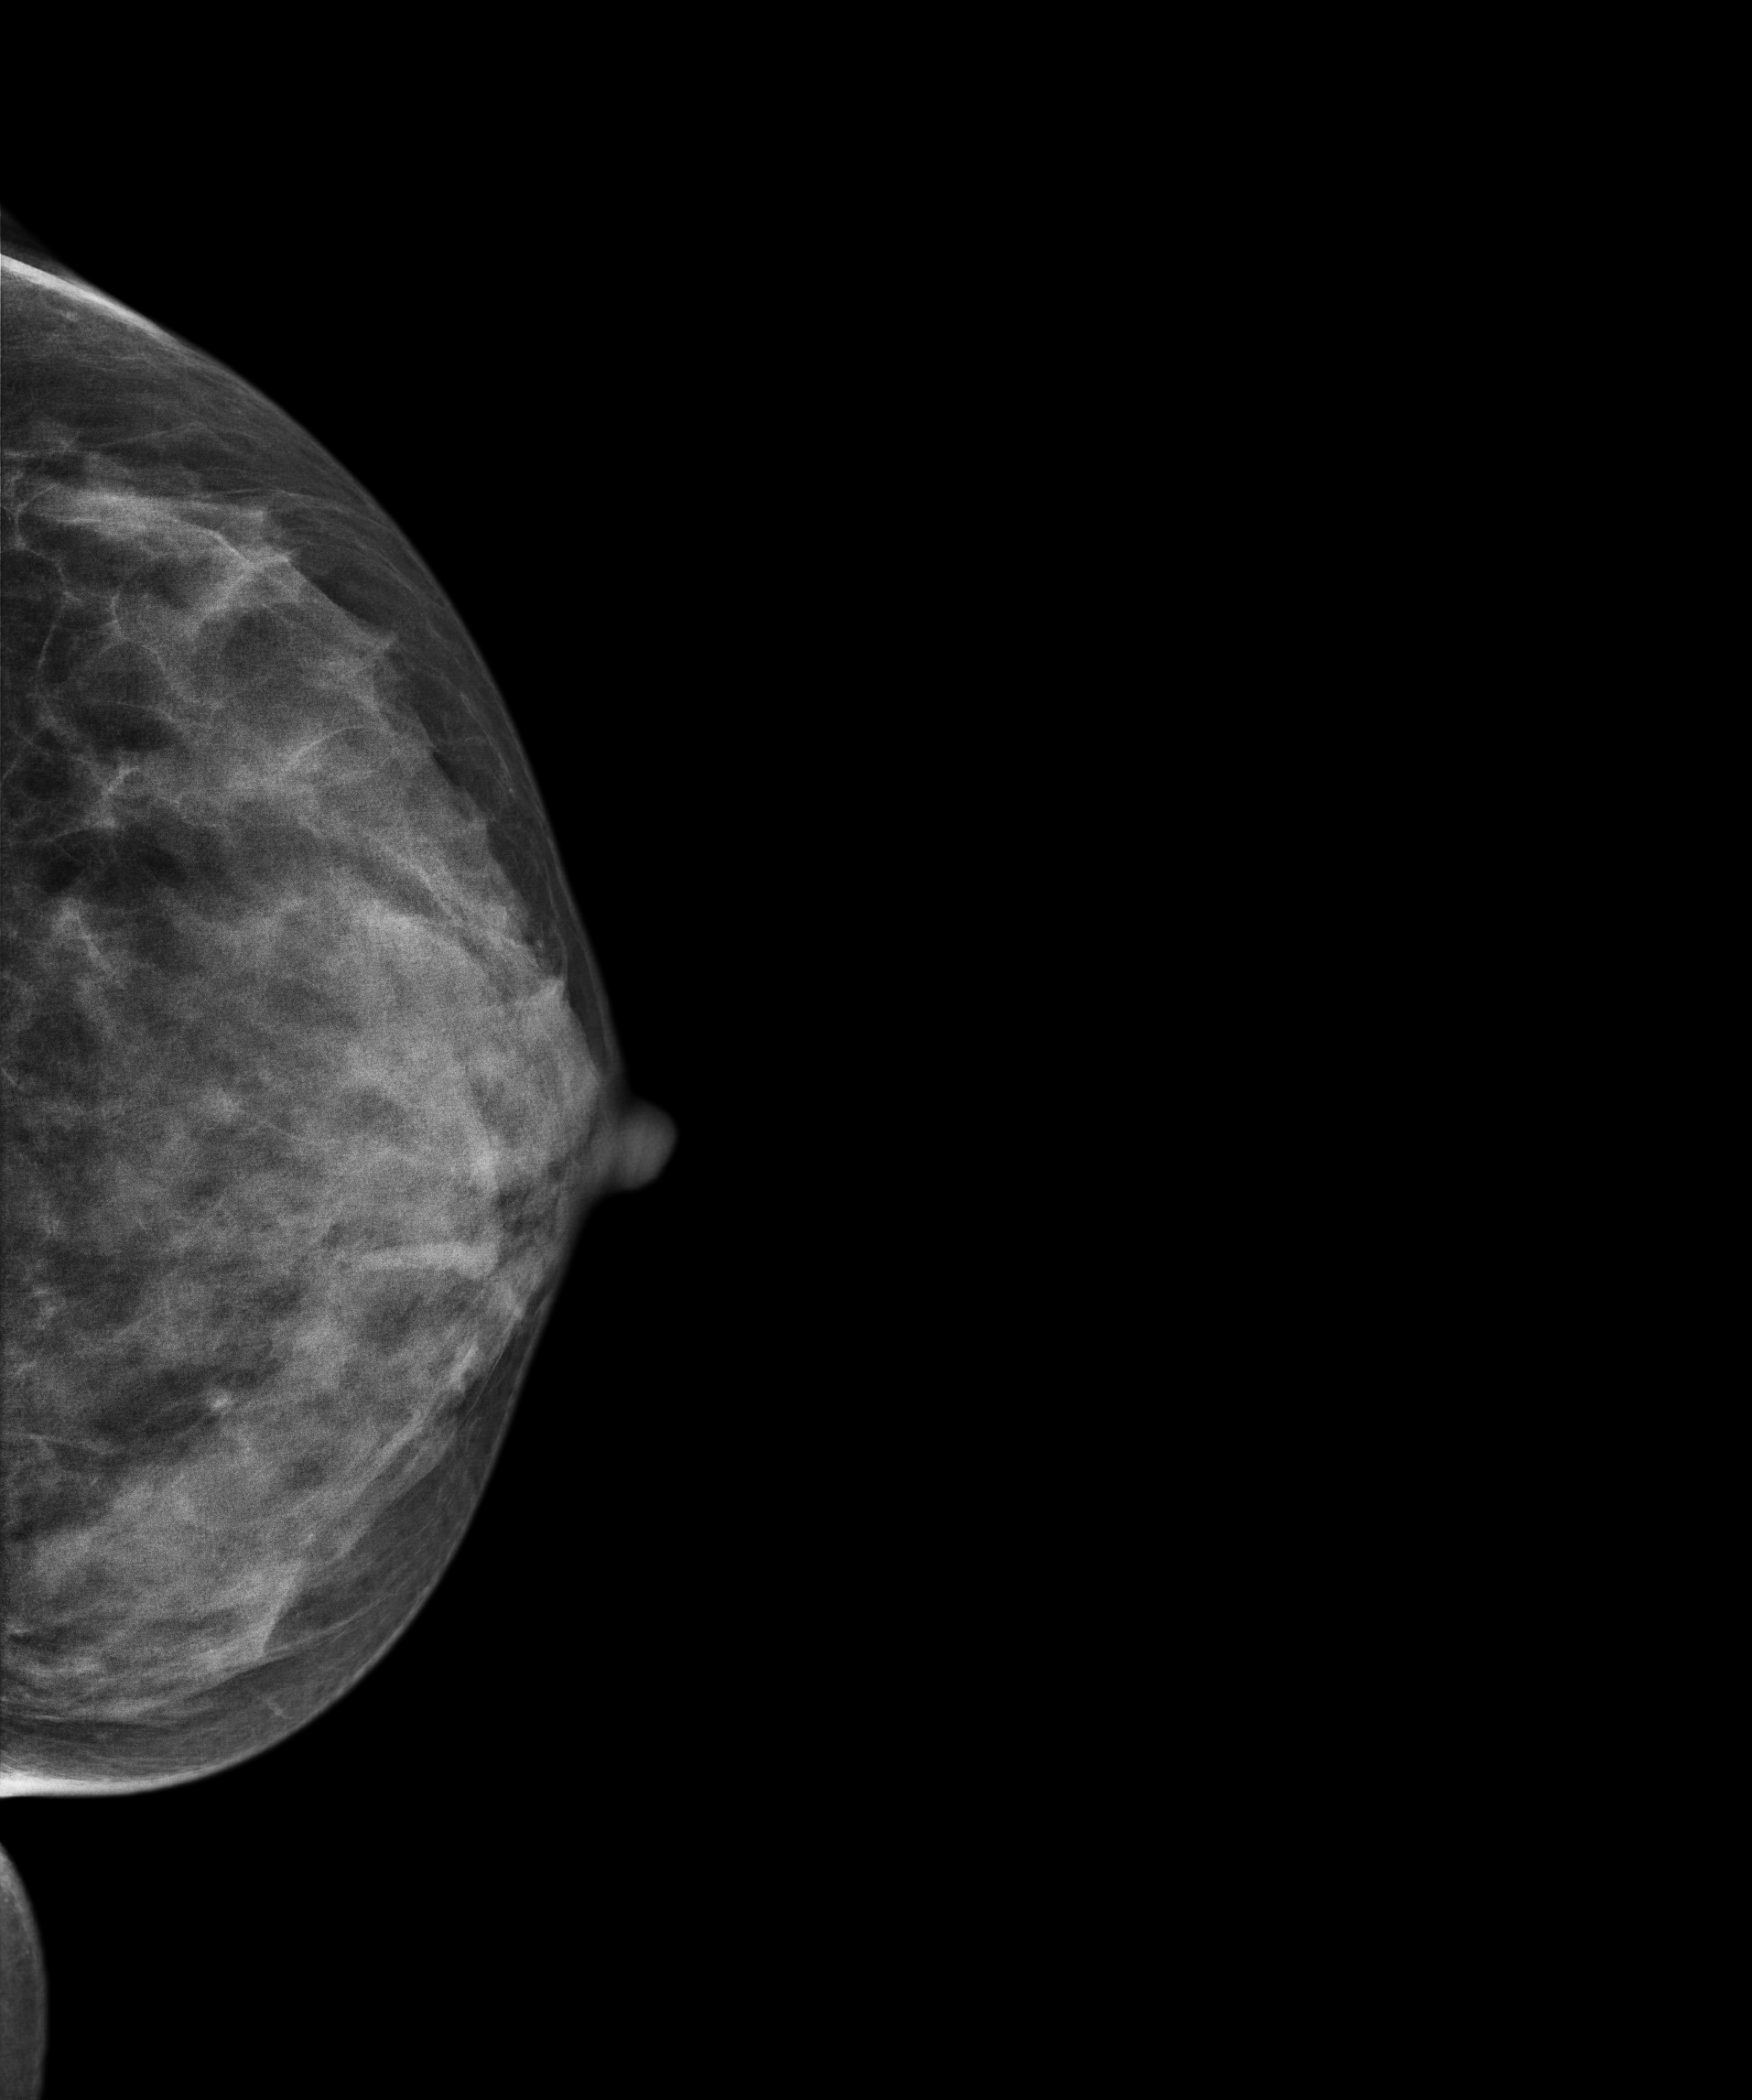
Mammogram — left CC. 46 y/o patient.
Contralateral breast — no documented abnormality on this side.